Mammogram — left cranio-caudal. Patient age 47.
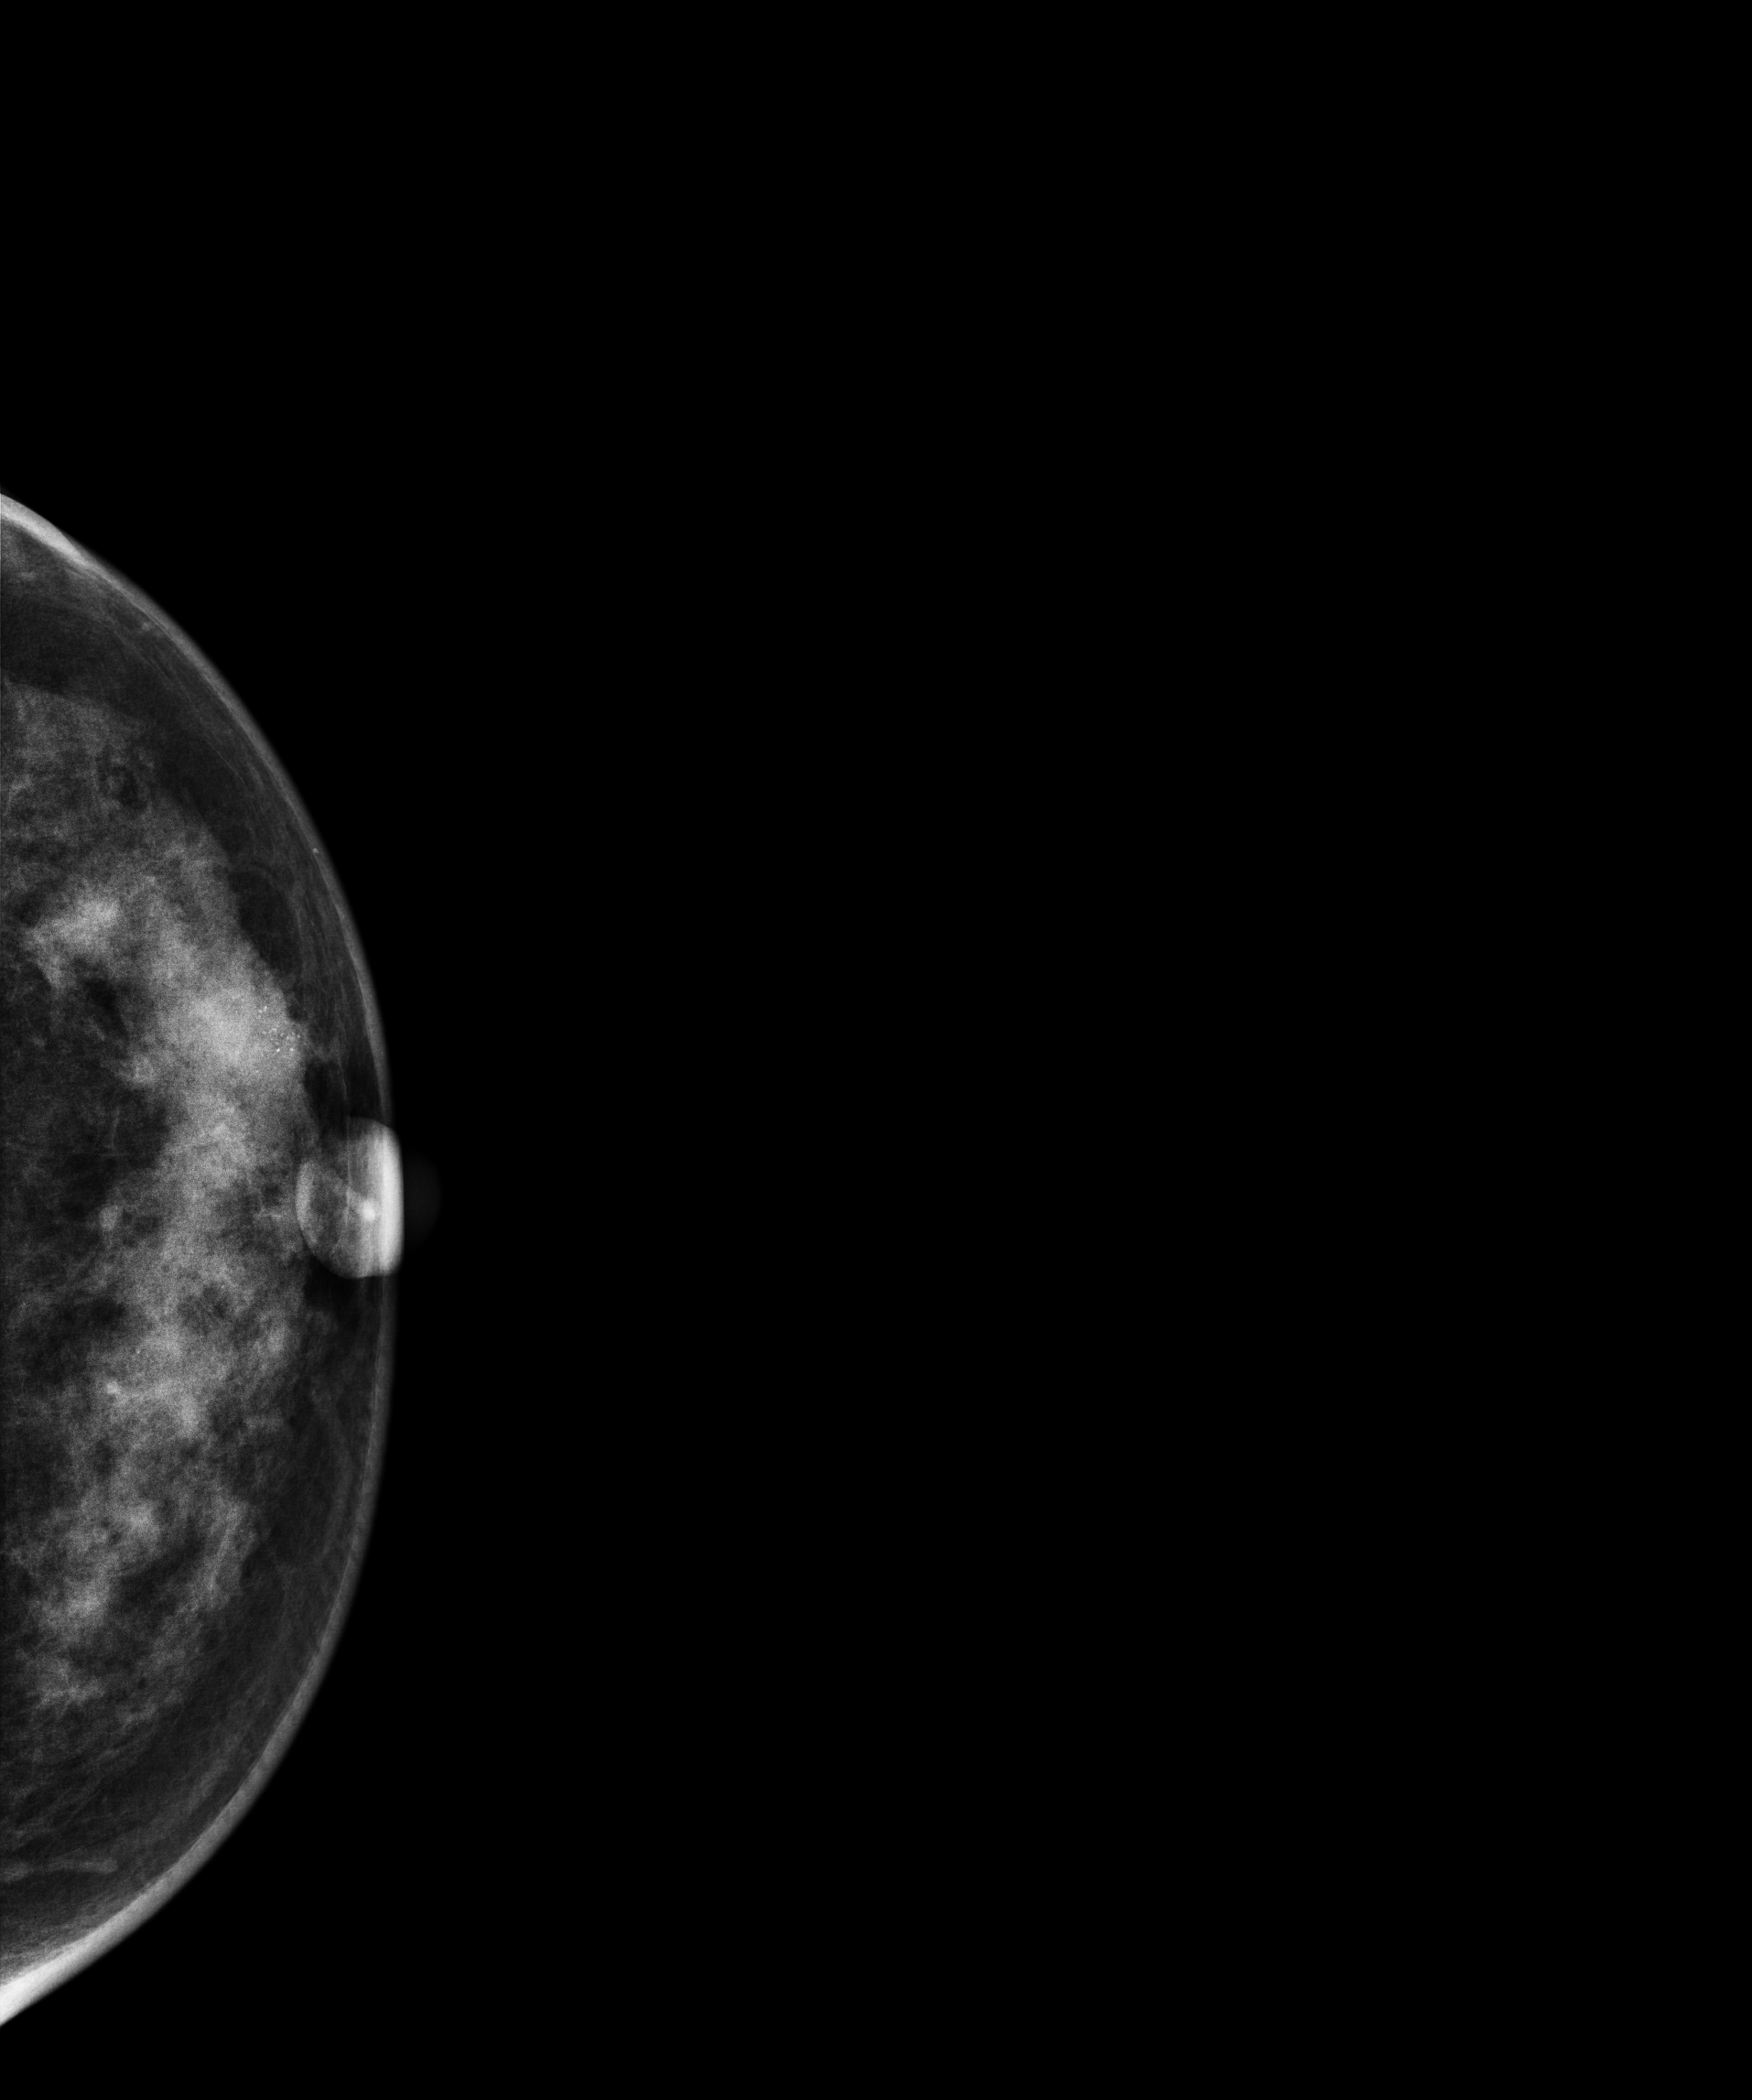
This breast has calcifications, biopsy-confirmed malignant. Molecular subtype: HER2-enriched.